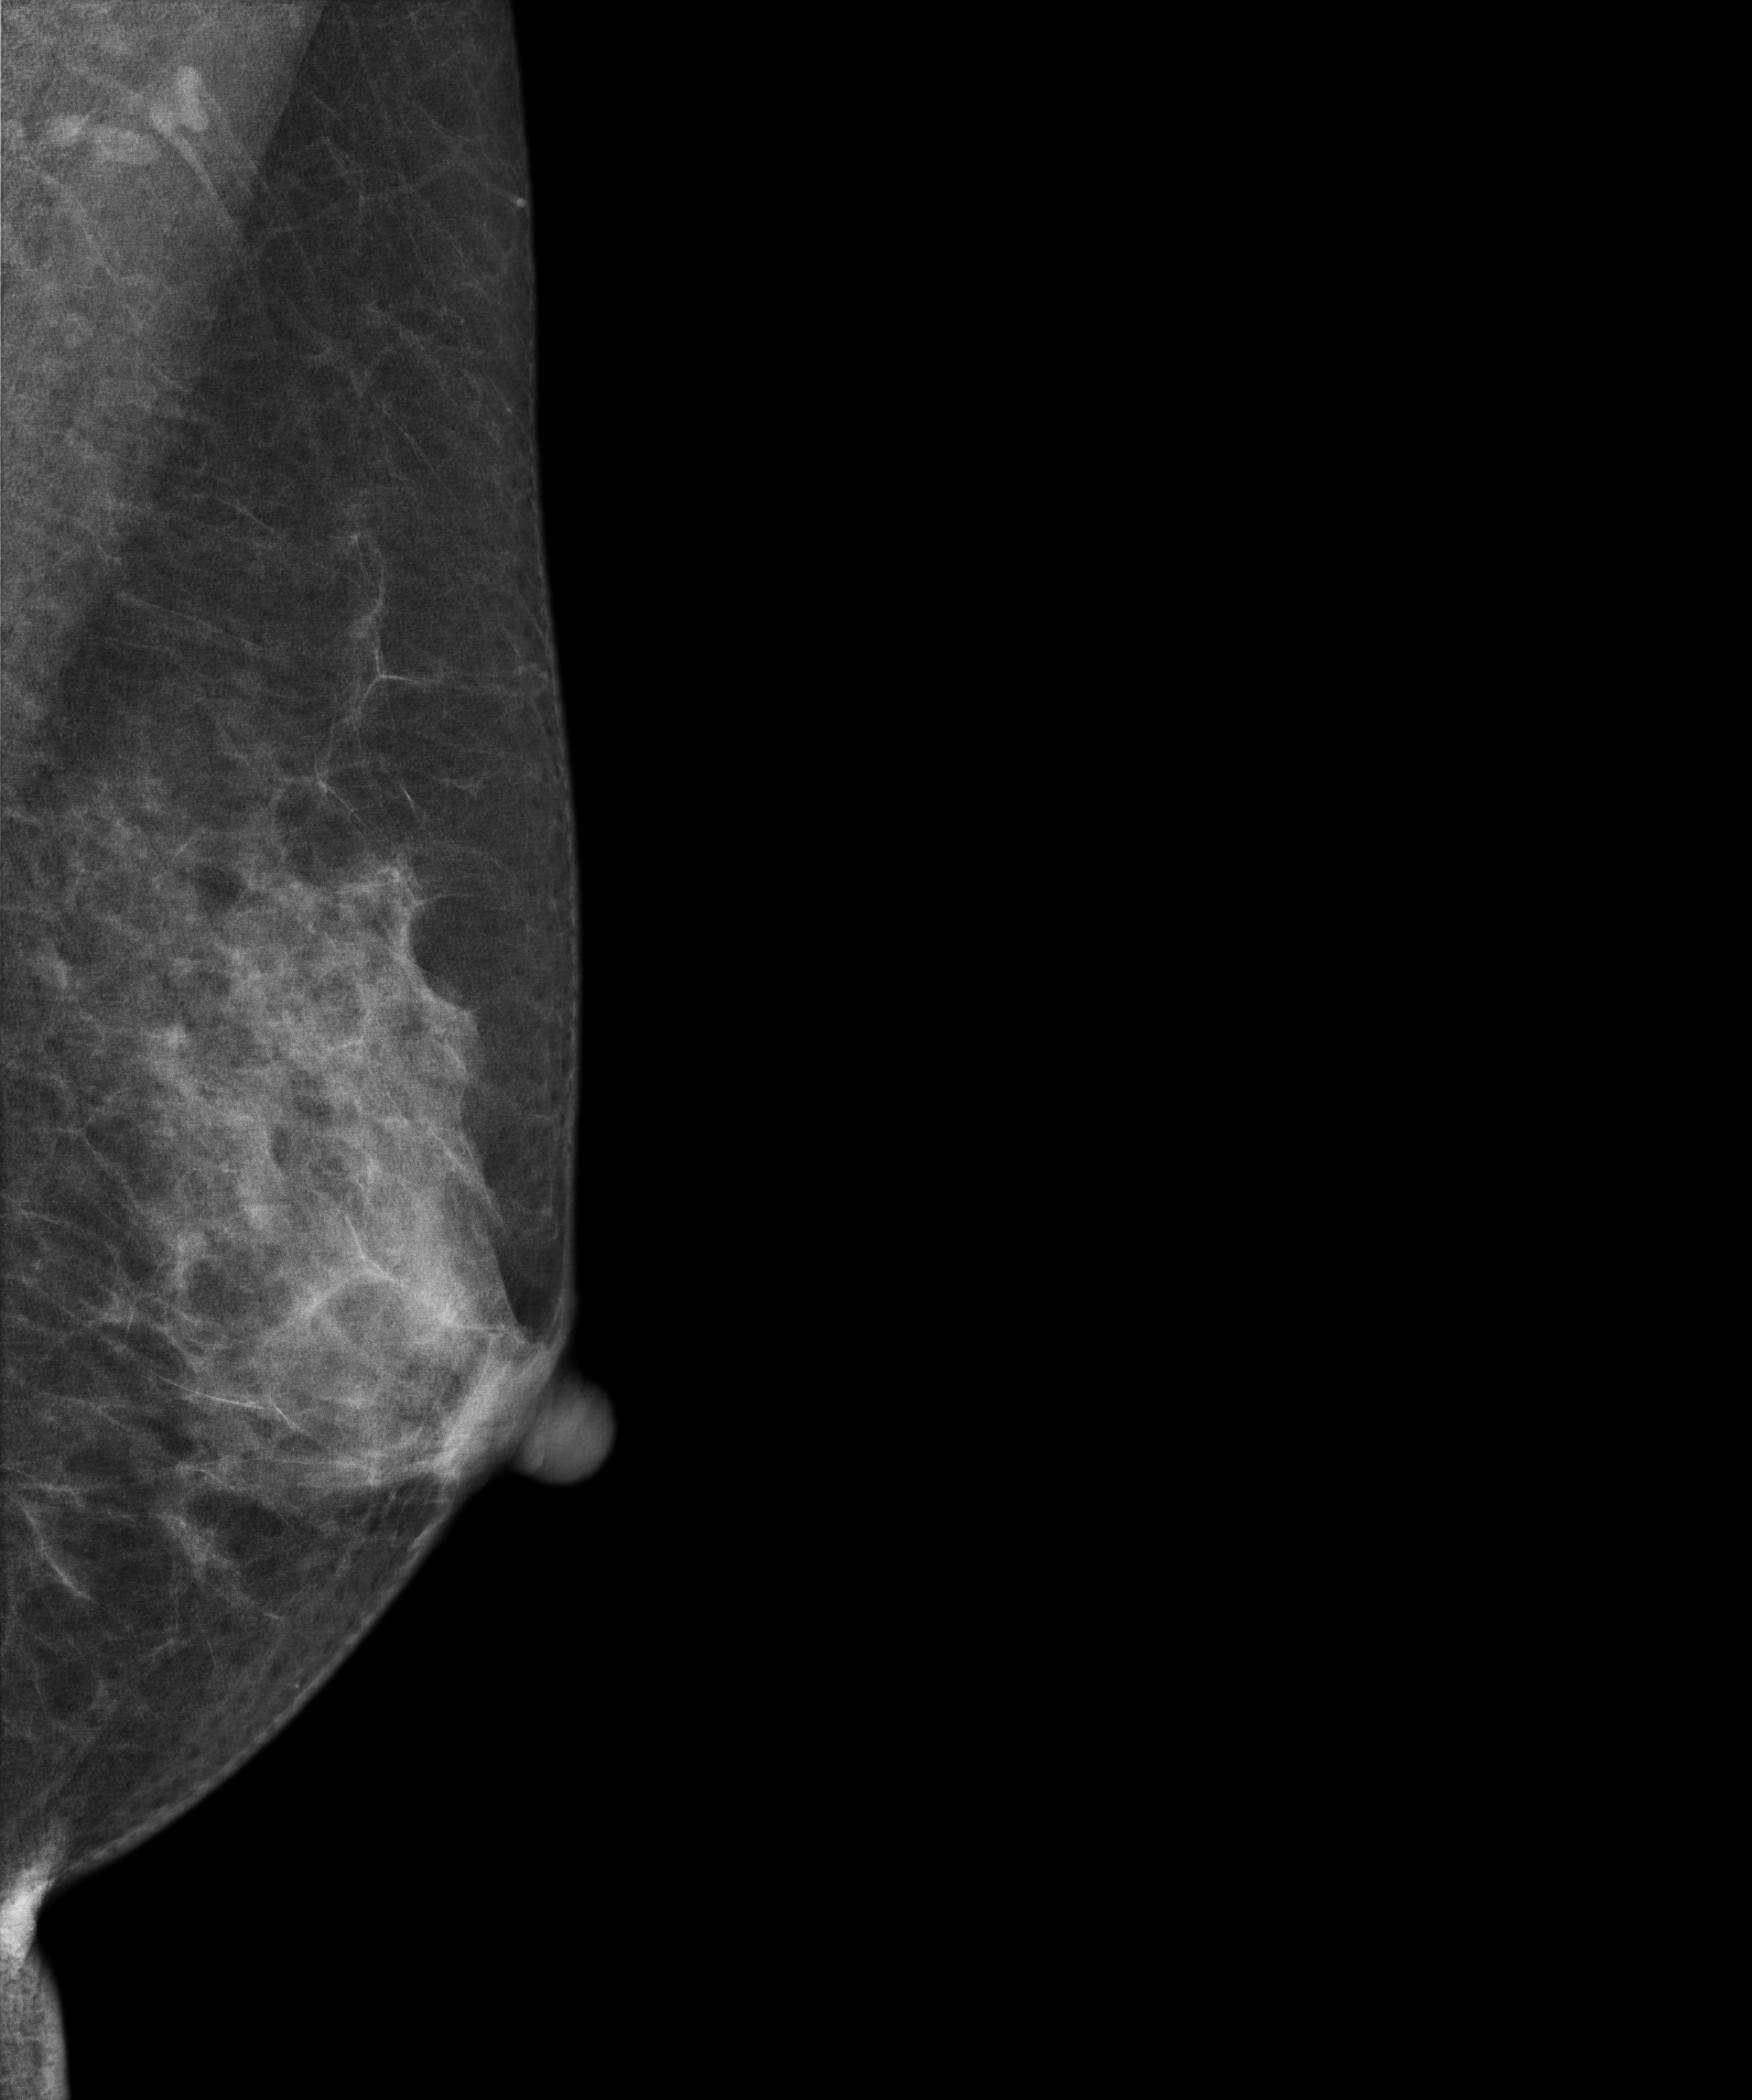
Left-breast mammogram, medio-lateral oblique. 57 y/o patient.
Contralateral breast — no documented abnormality on this side.